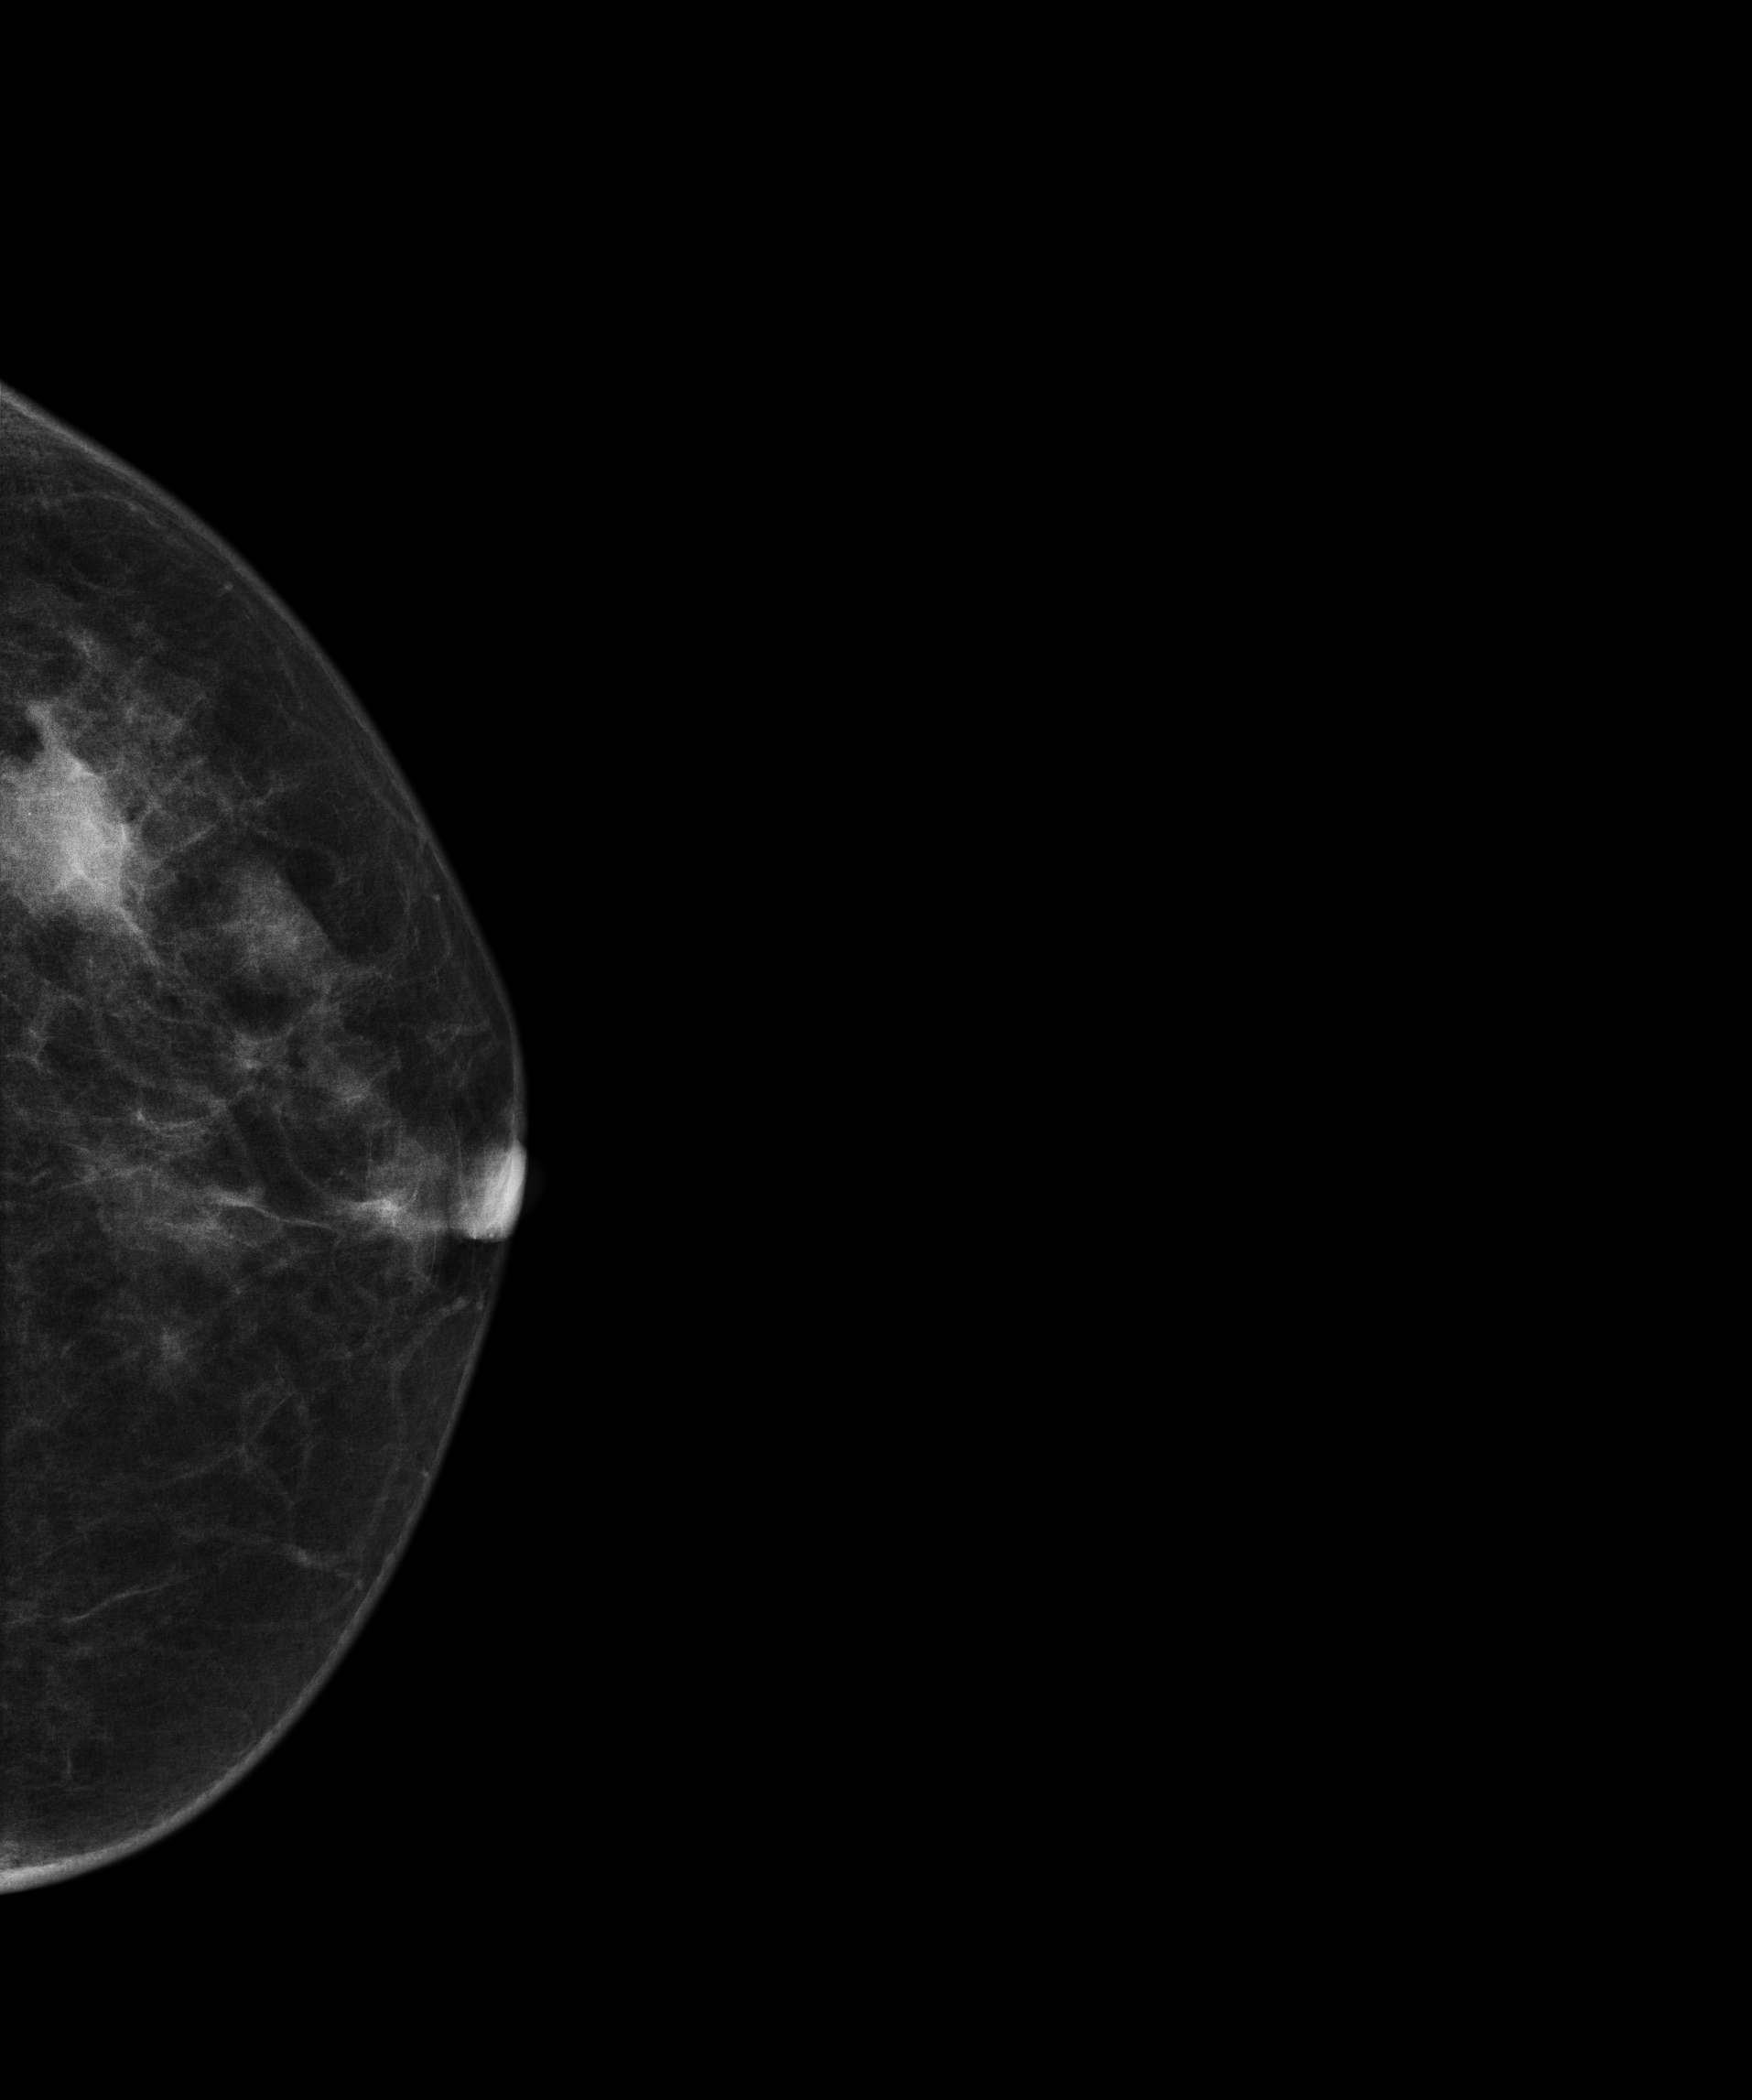
Mammogram — left CC. Patient age 56.
This breast has a mass, biopsy-confirmed malignant. Molecular subtype: HER2-enriched.